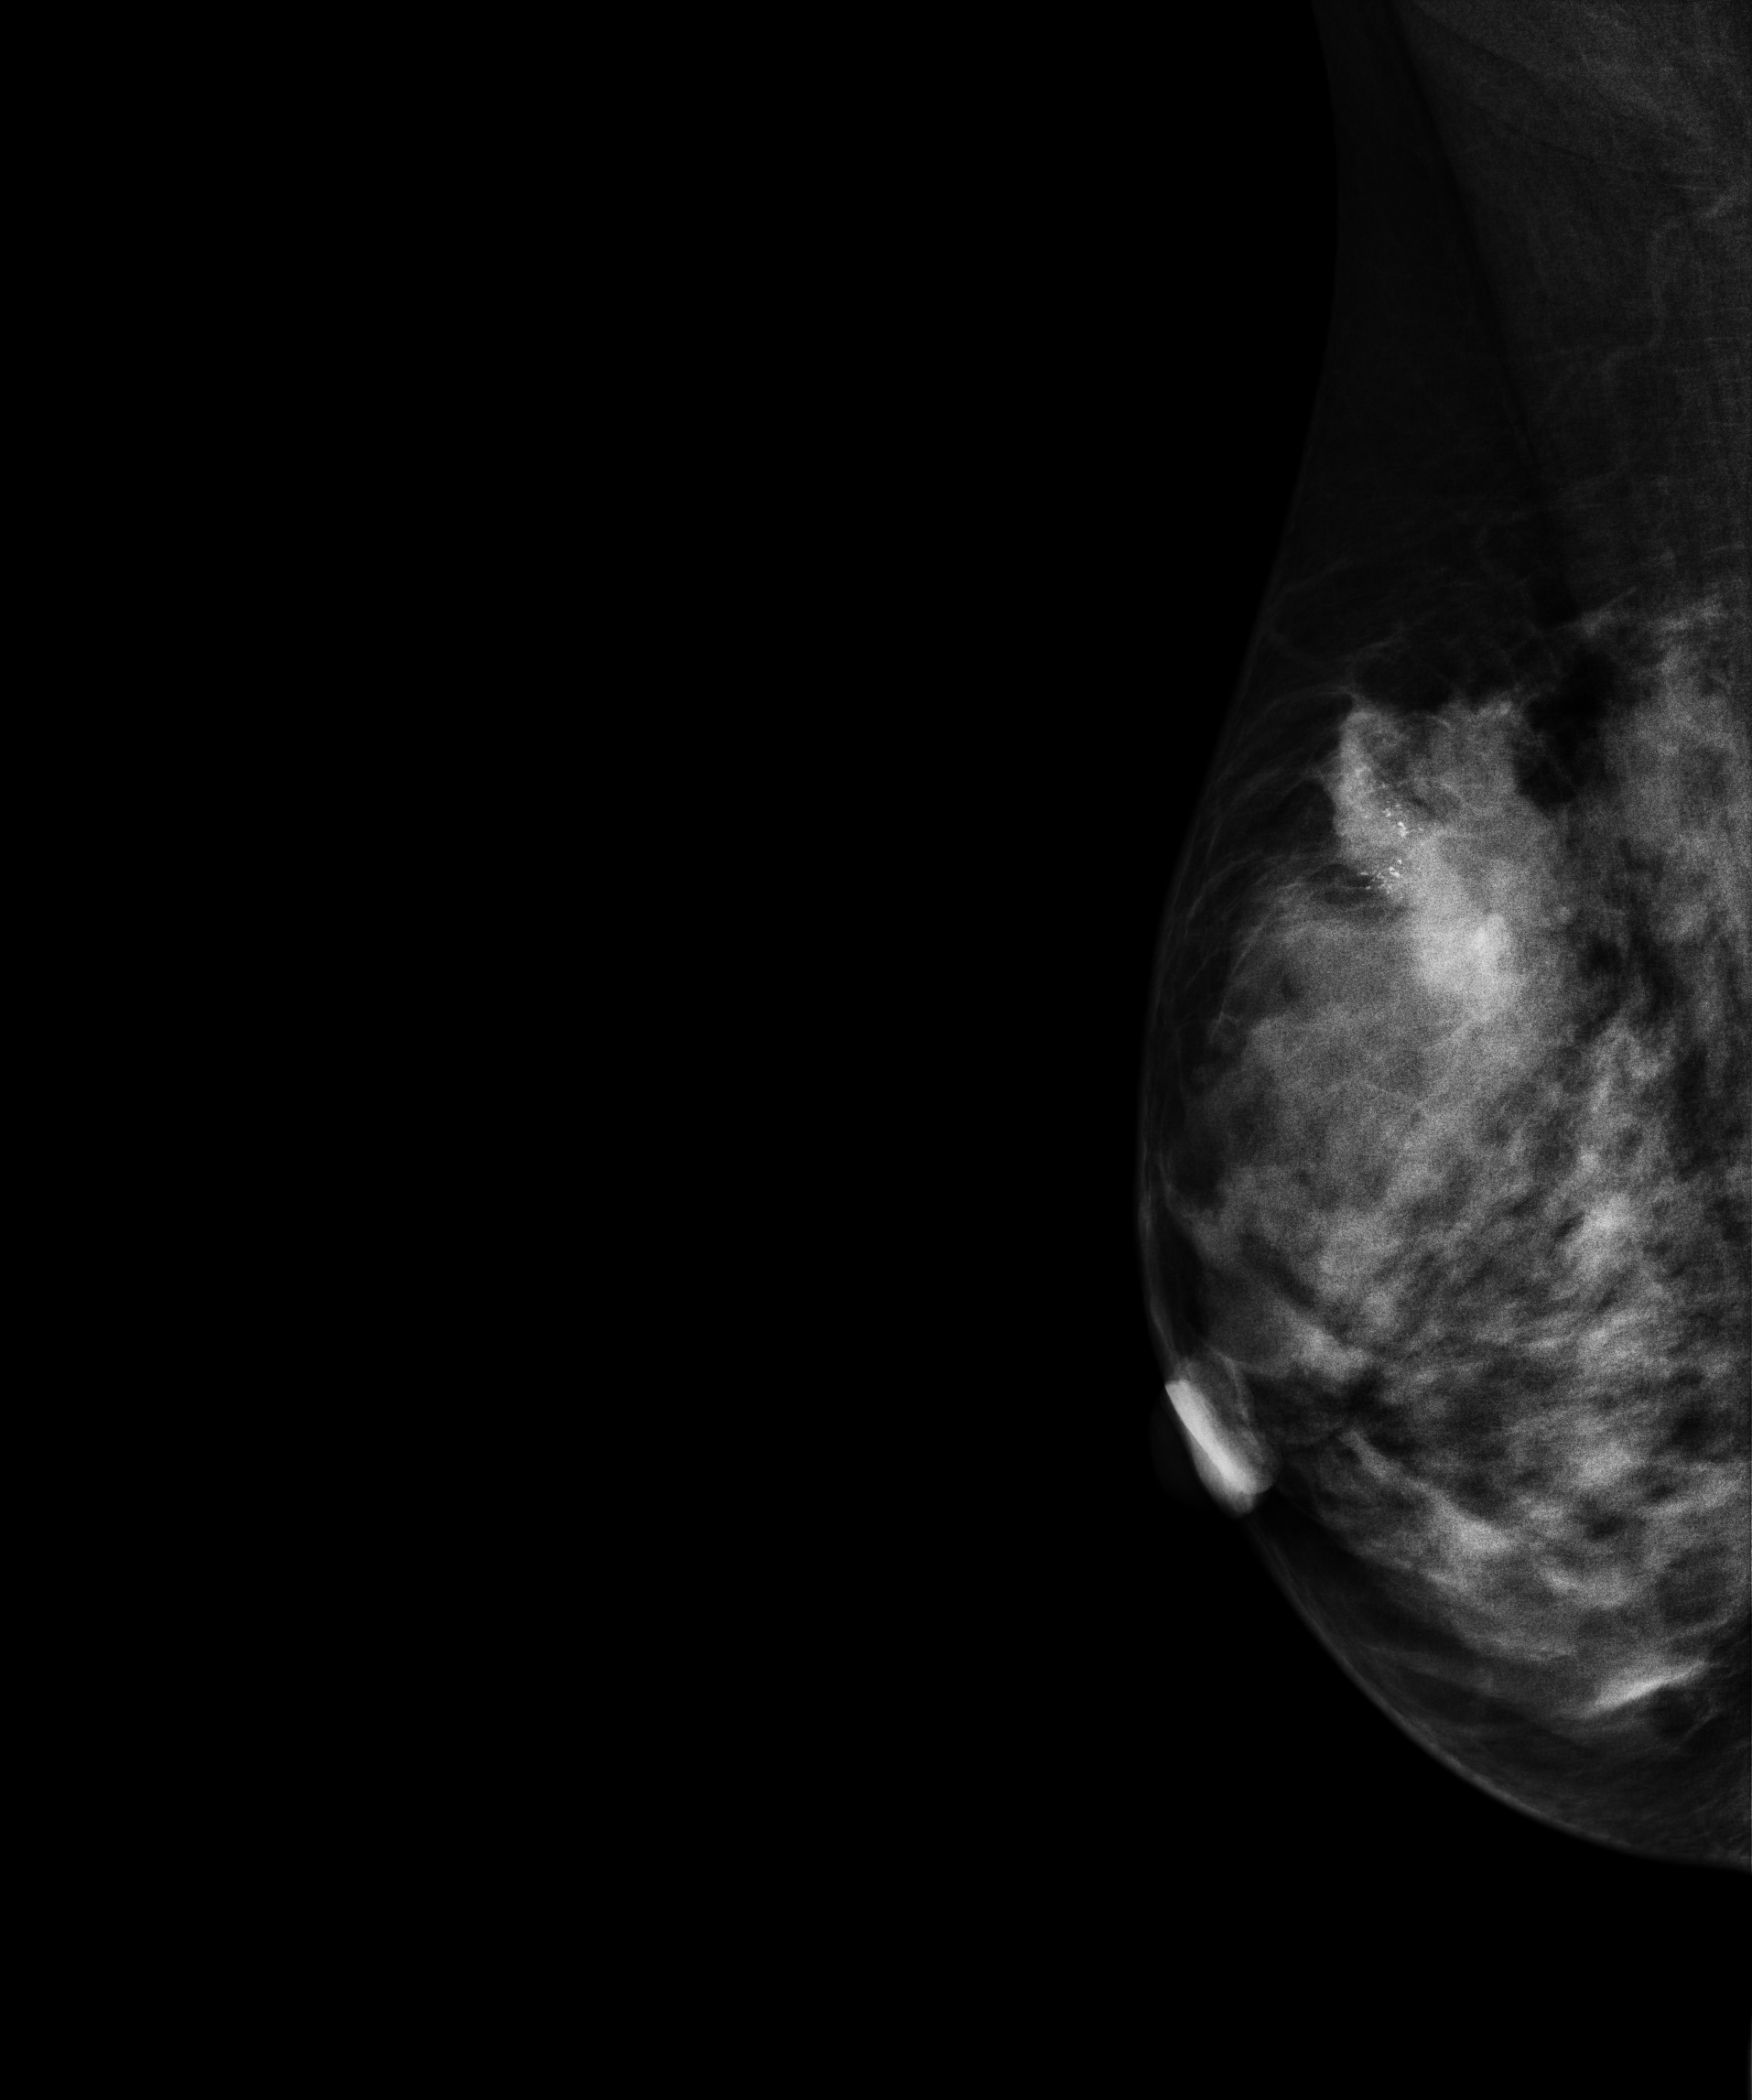
Digital mammography. Right breast, medio-lateral oblique projection. 40 y/o patient.
This breast has a mass and calcifications, histologically confirmed malignant.